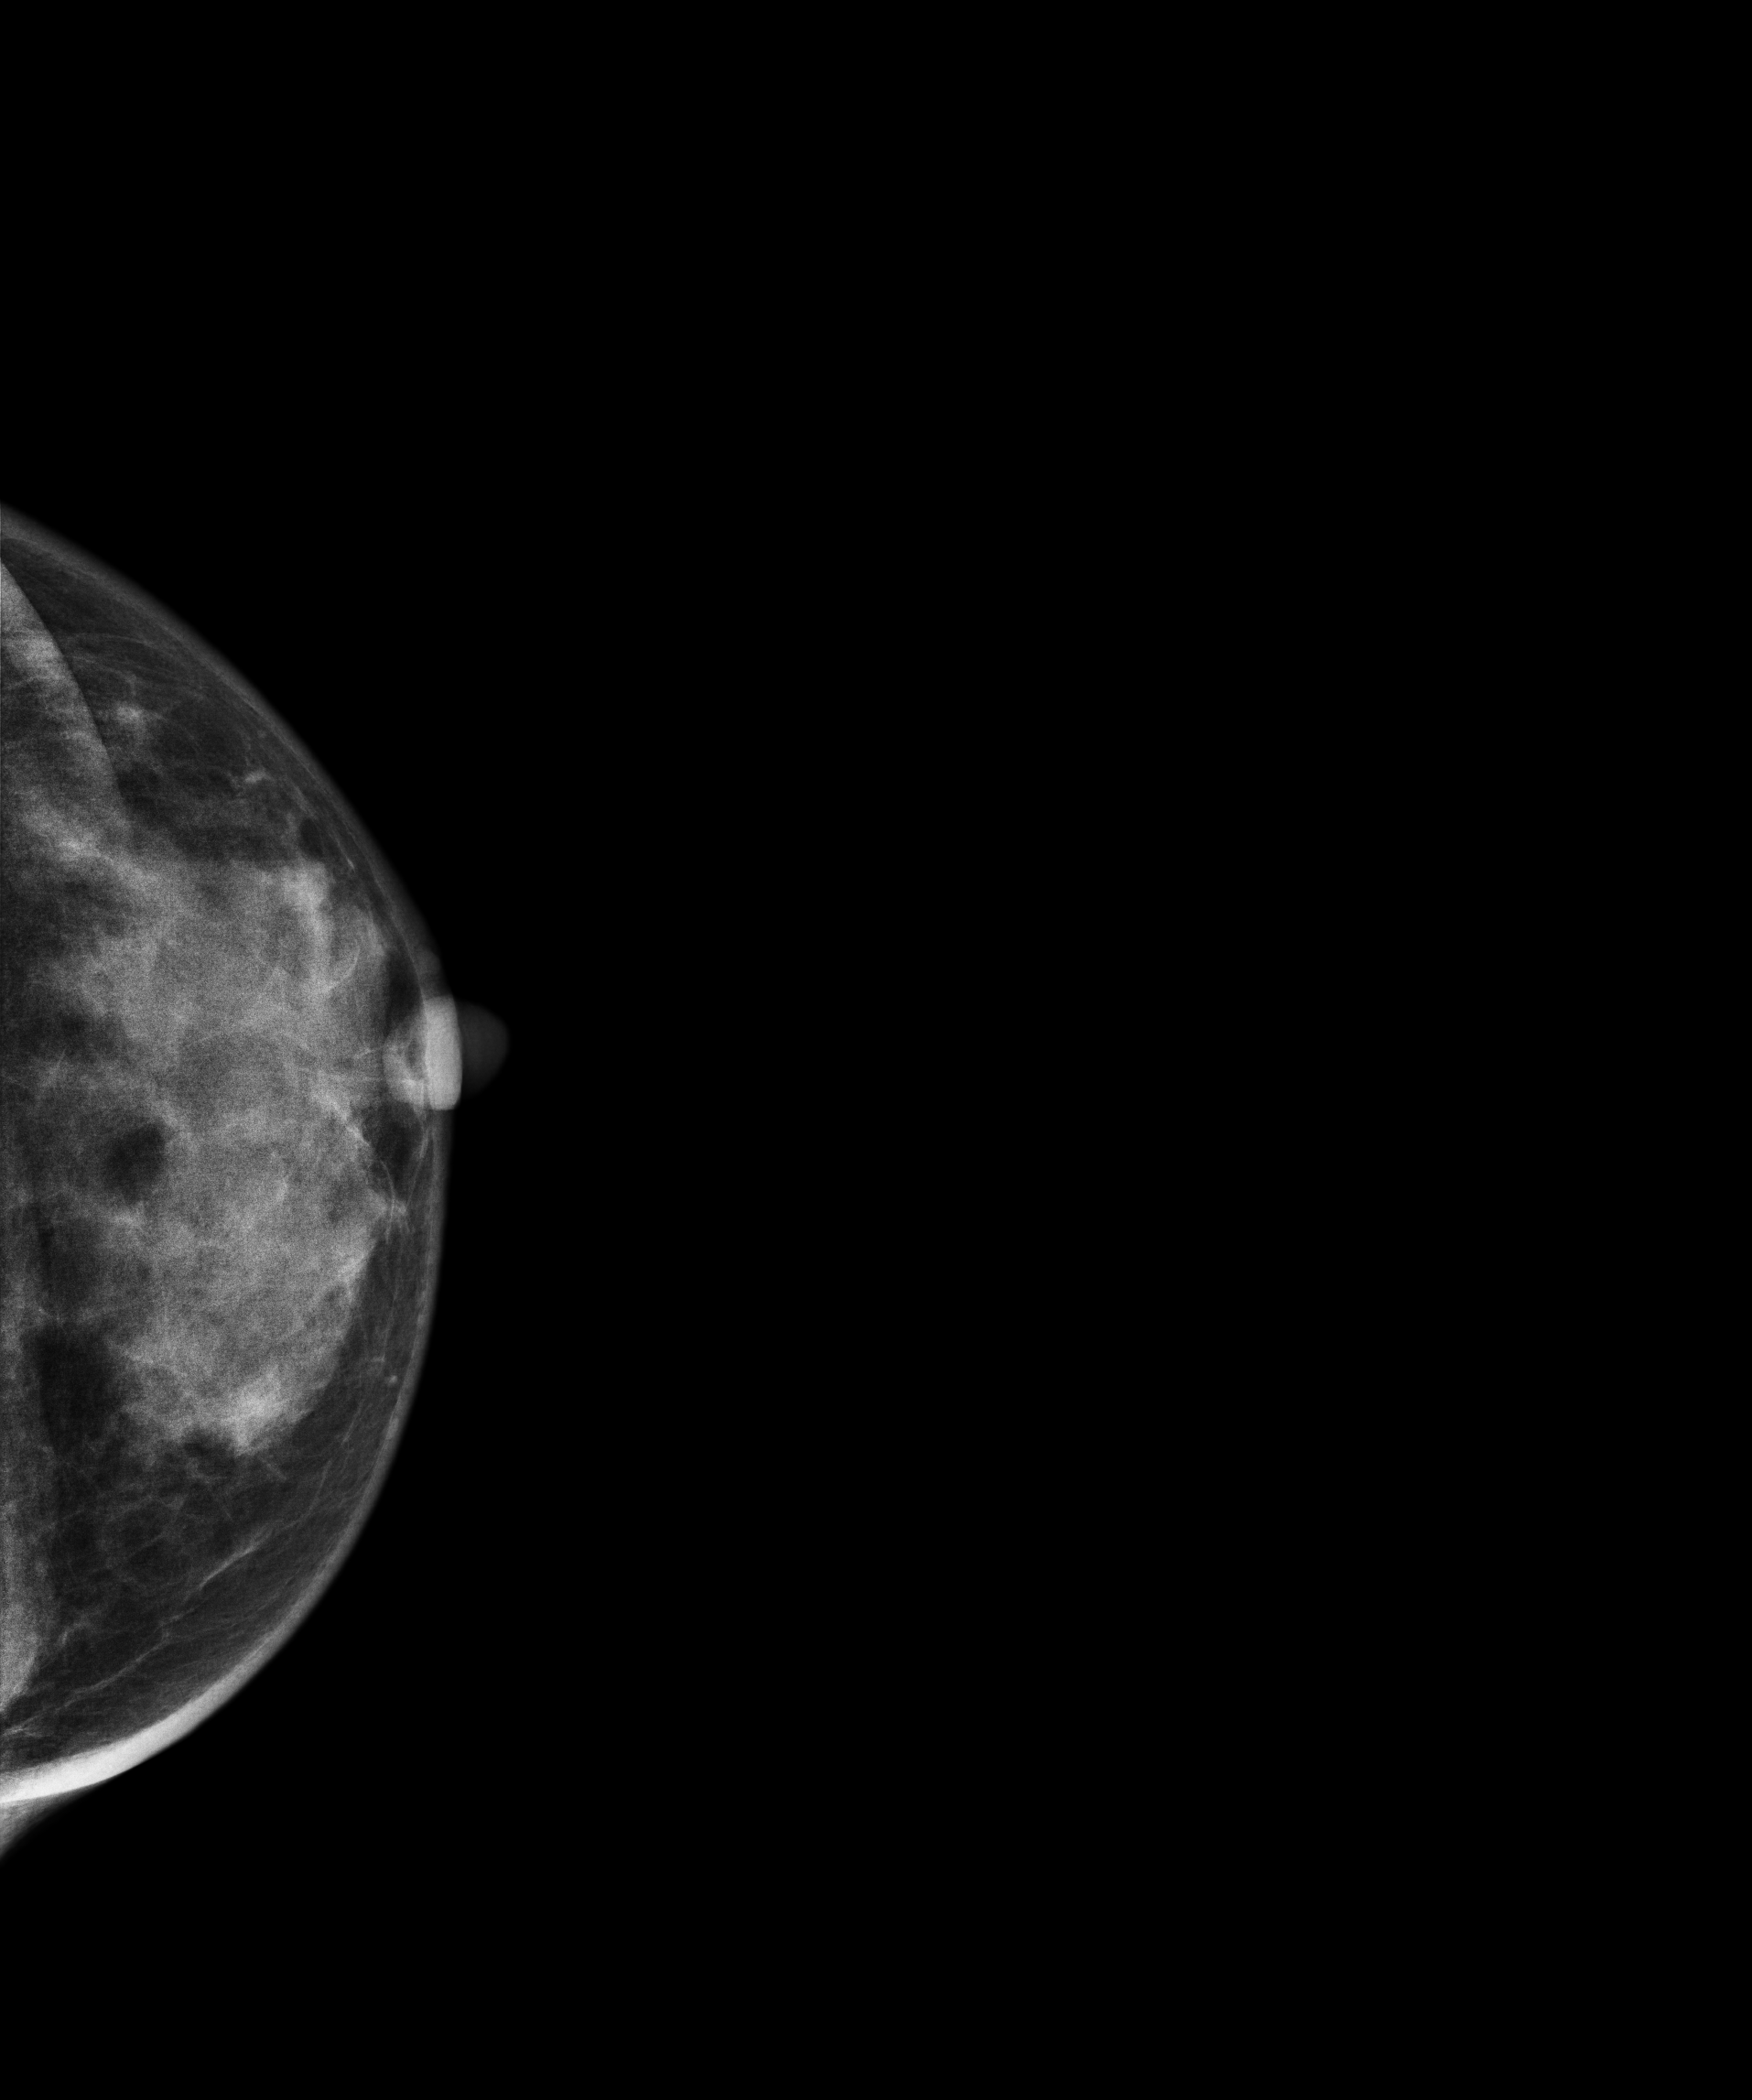
Left-breast mammogram, CC. 64 y/o patient.
Contralateral breast — no documented abnormality on this side.